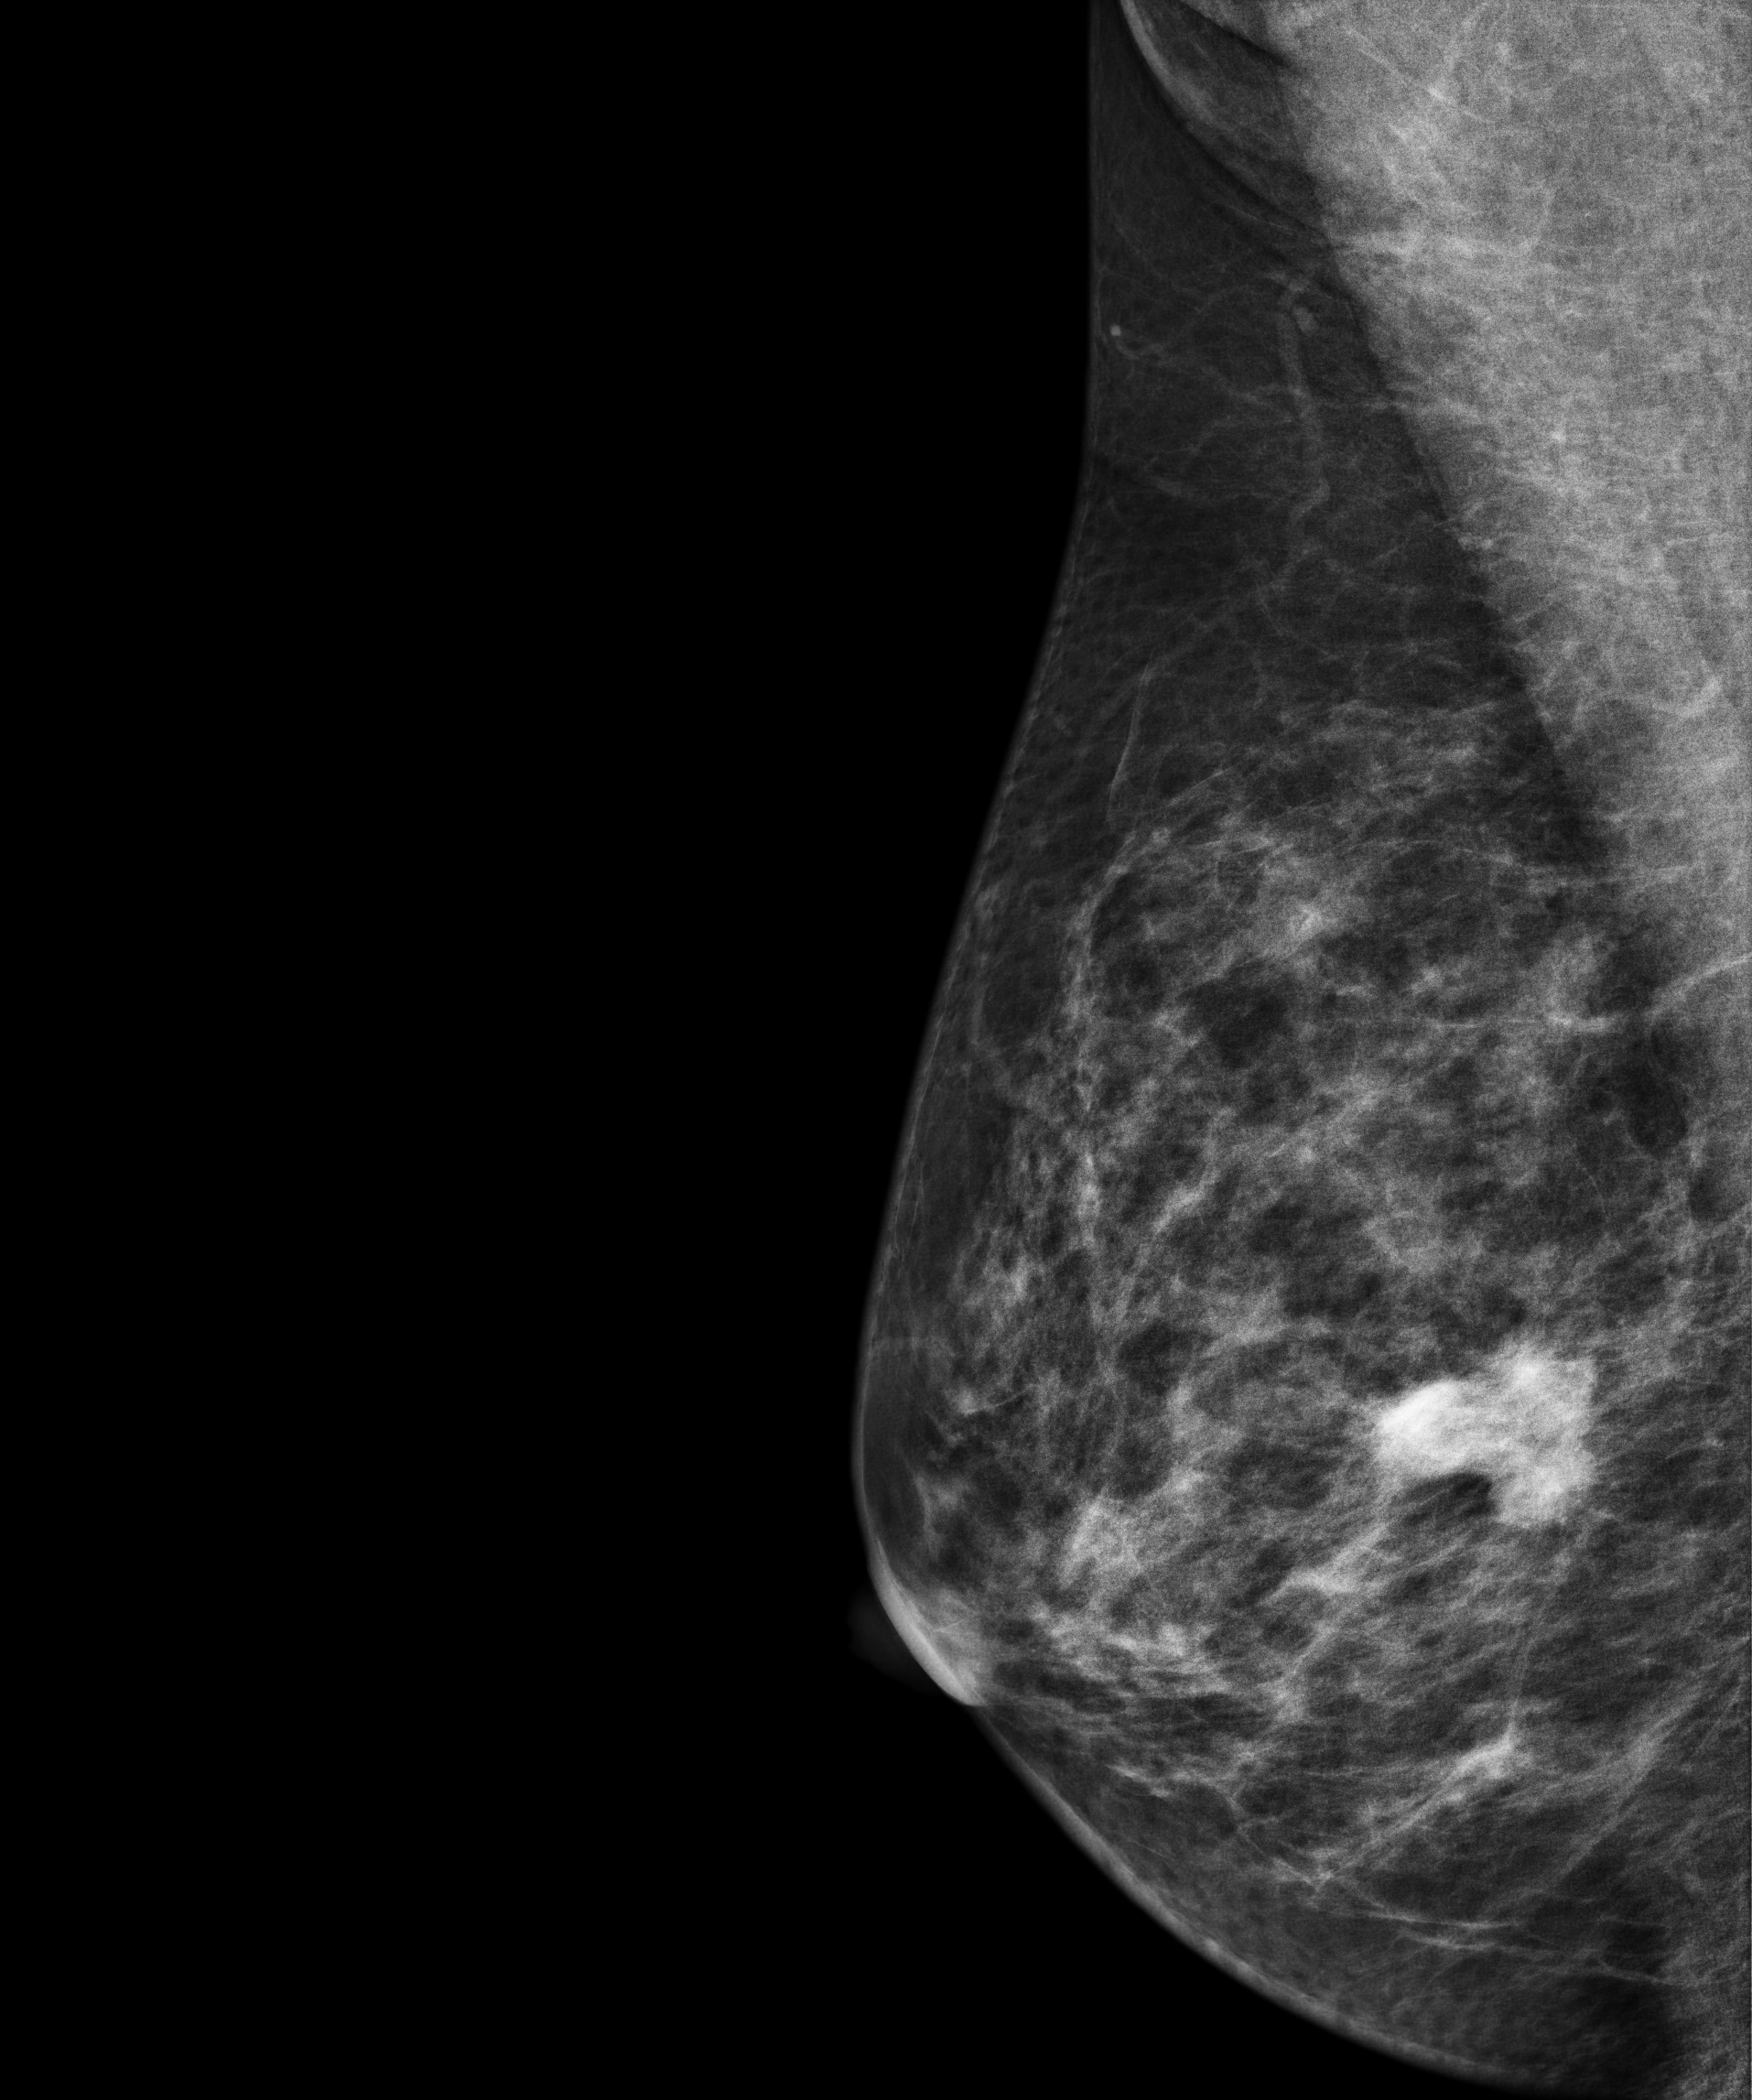
MLO mammogram of the right breast. 39 y/o patient.
This breast has a mass, histologically confirmed malignant.